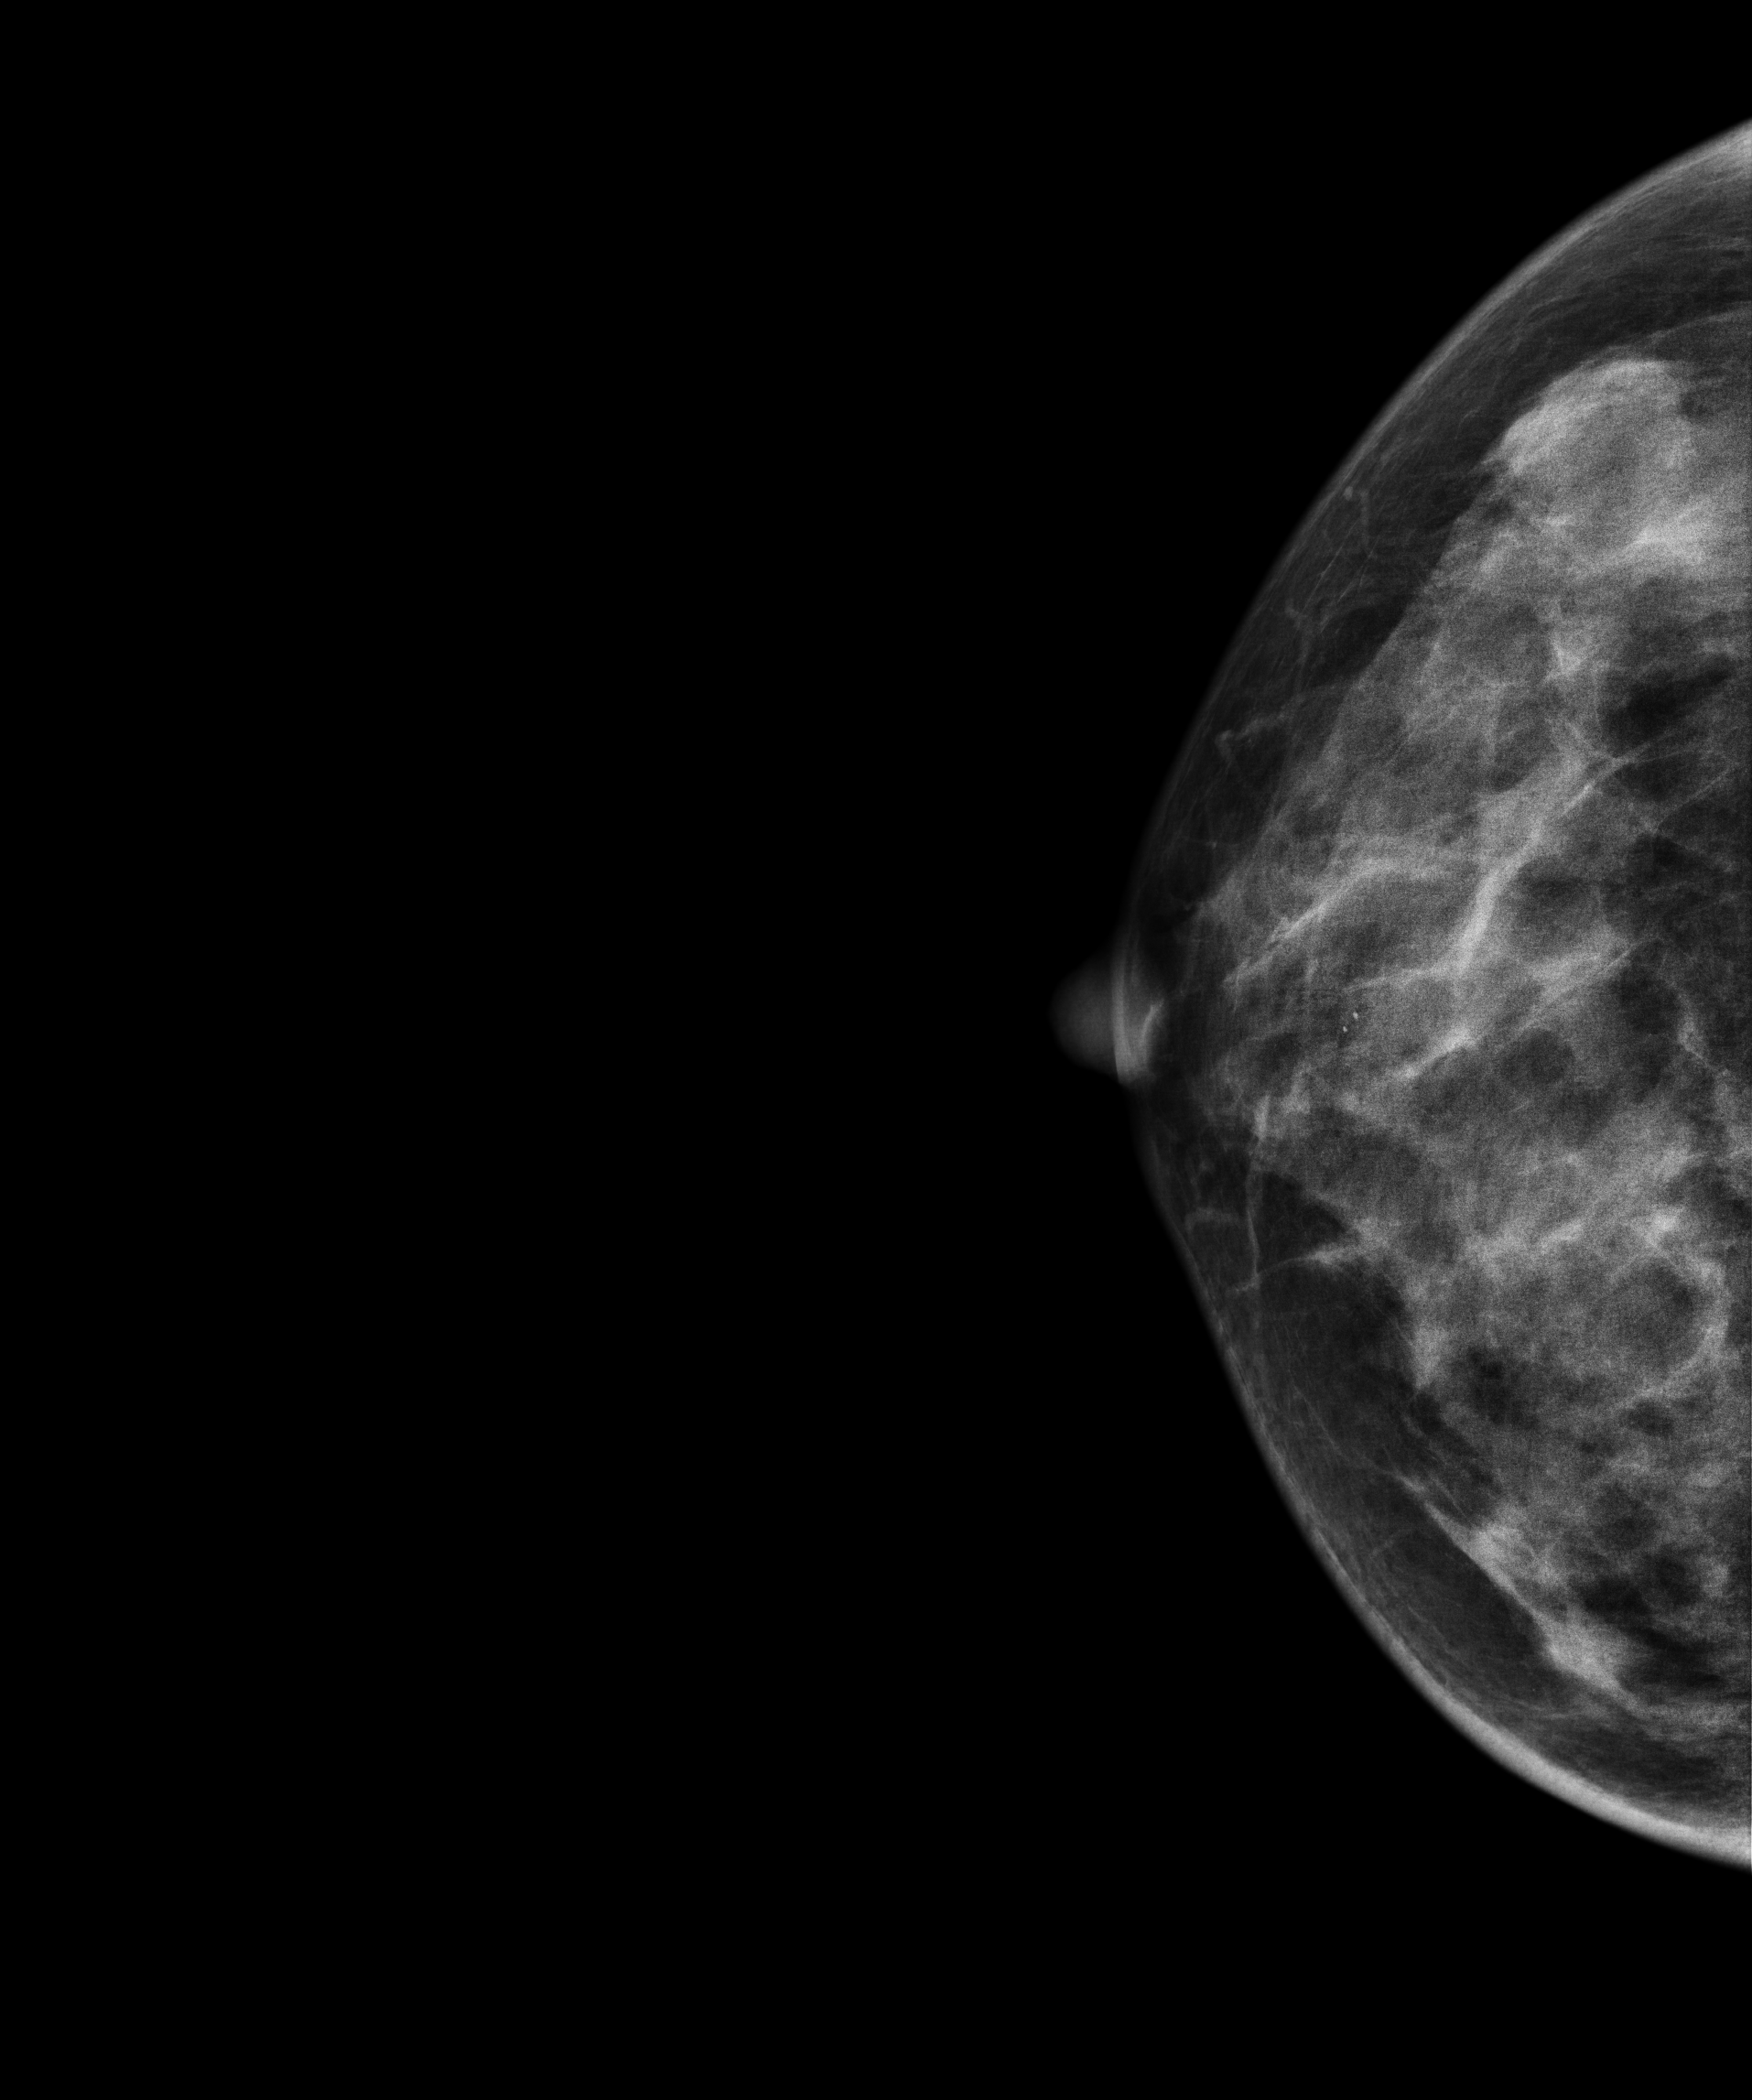
Mammogram, right breast, CC view. 41-year-old patient.
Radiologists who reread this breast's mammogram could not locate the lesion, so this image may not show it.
This breast has a mass, biopsy-confirmed benign.